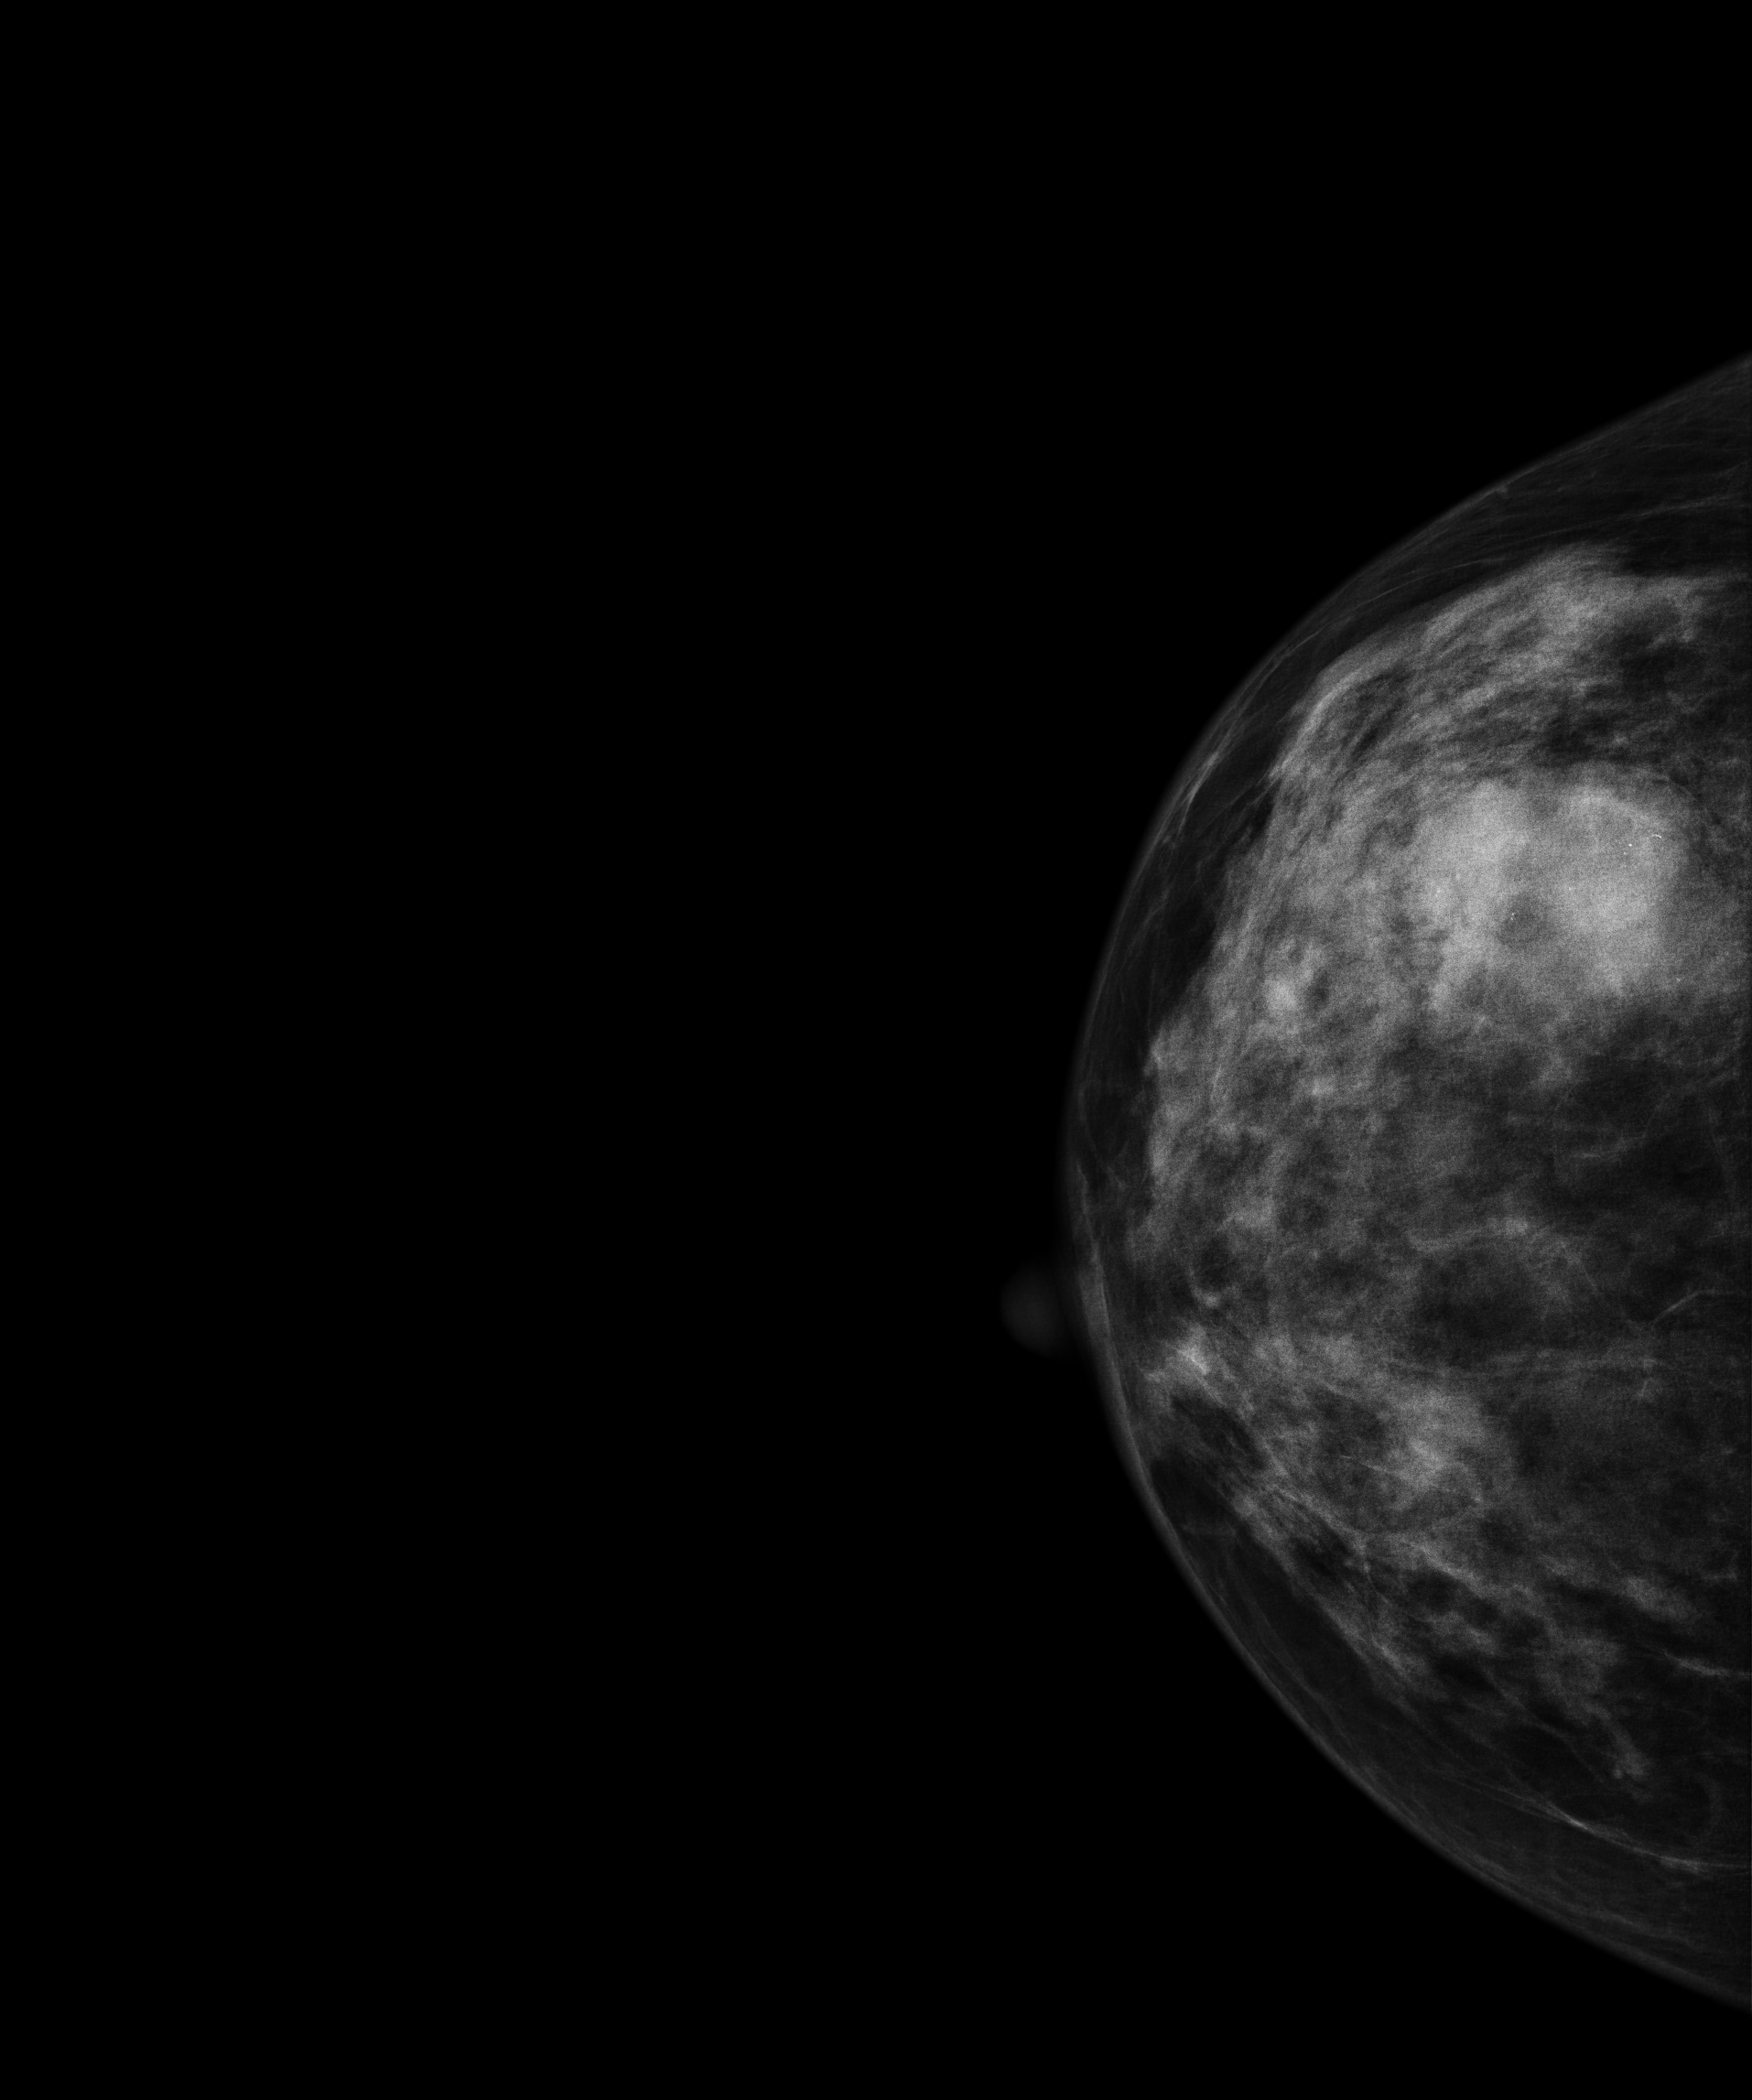
Mammogram, right breast, cranio-caudal view. 48 y/o patient.
This breast has a mass and calcifications, pathology-confirmed malignant.